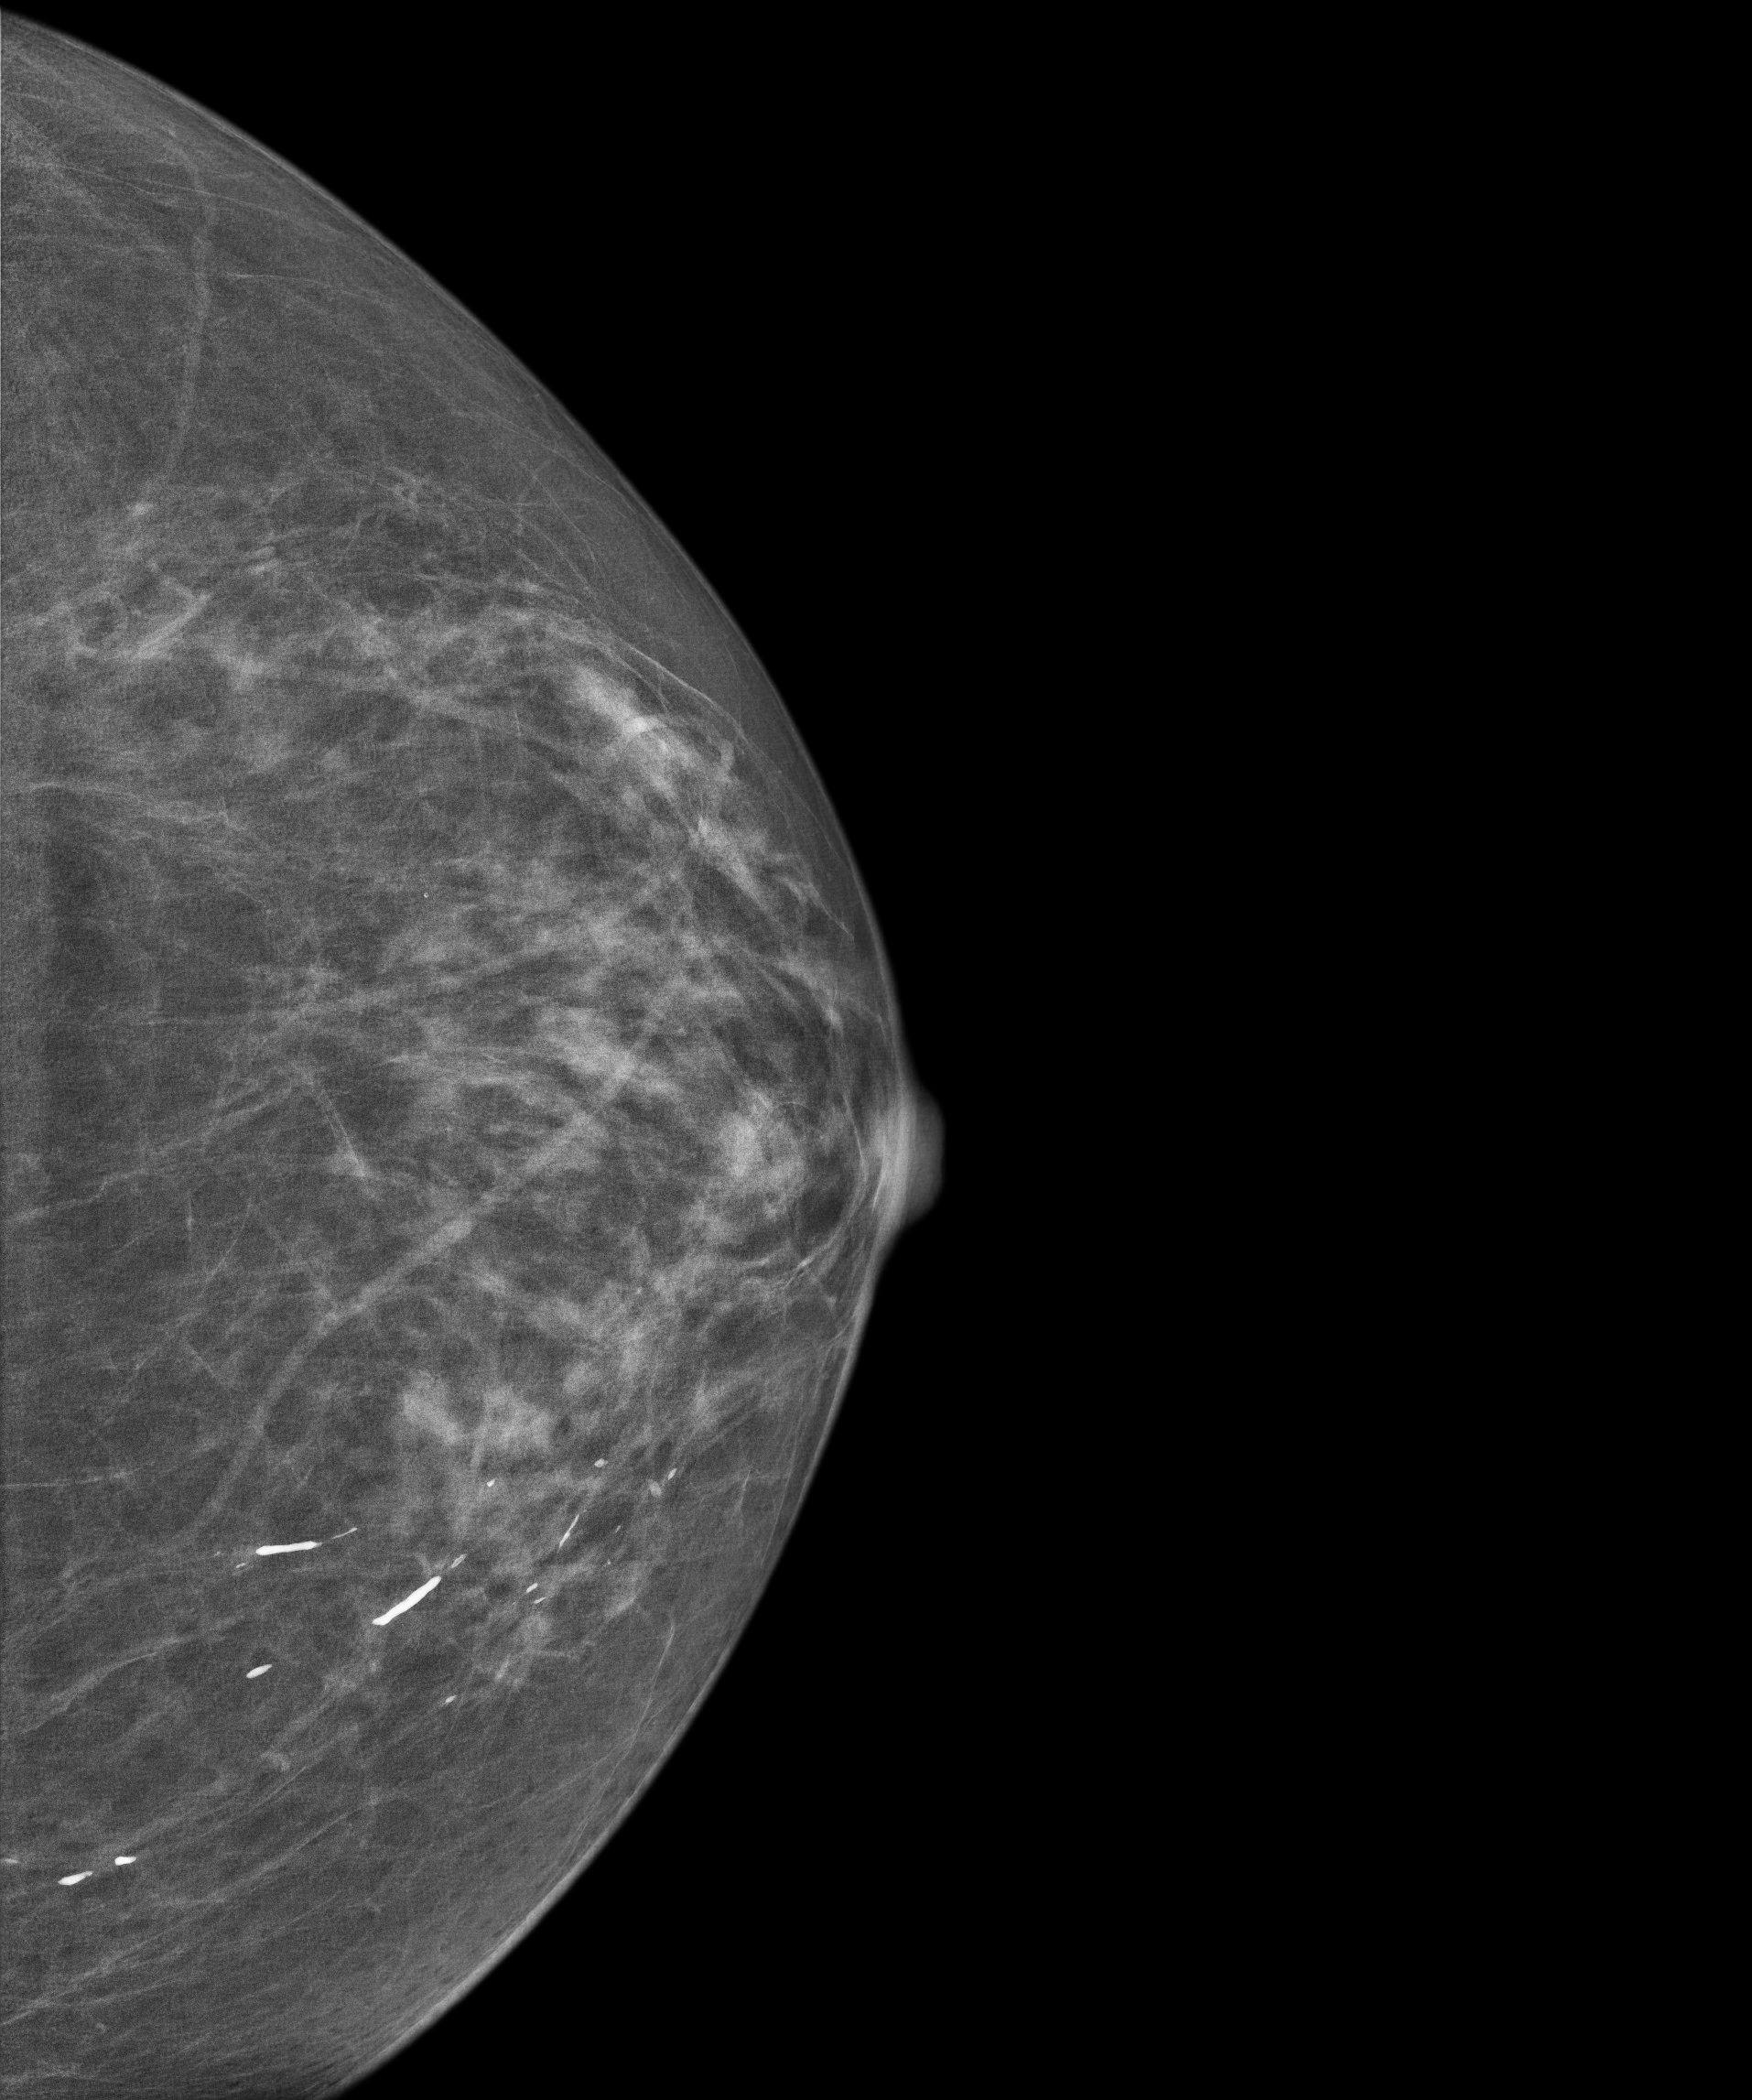
Left-breast mammogram, CC. 66-year-old patient.
Contralateral breast — no documented abnormality on this side.